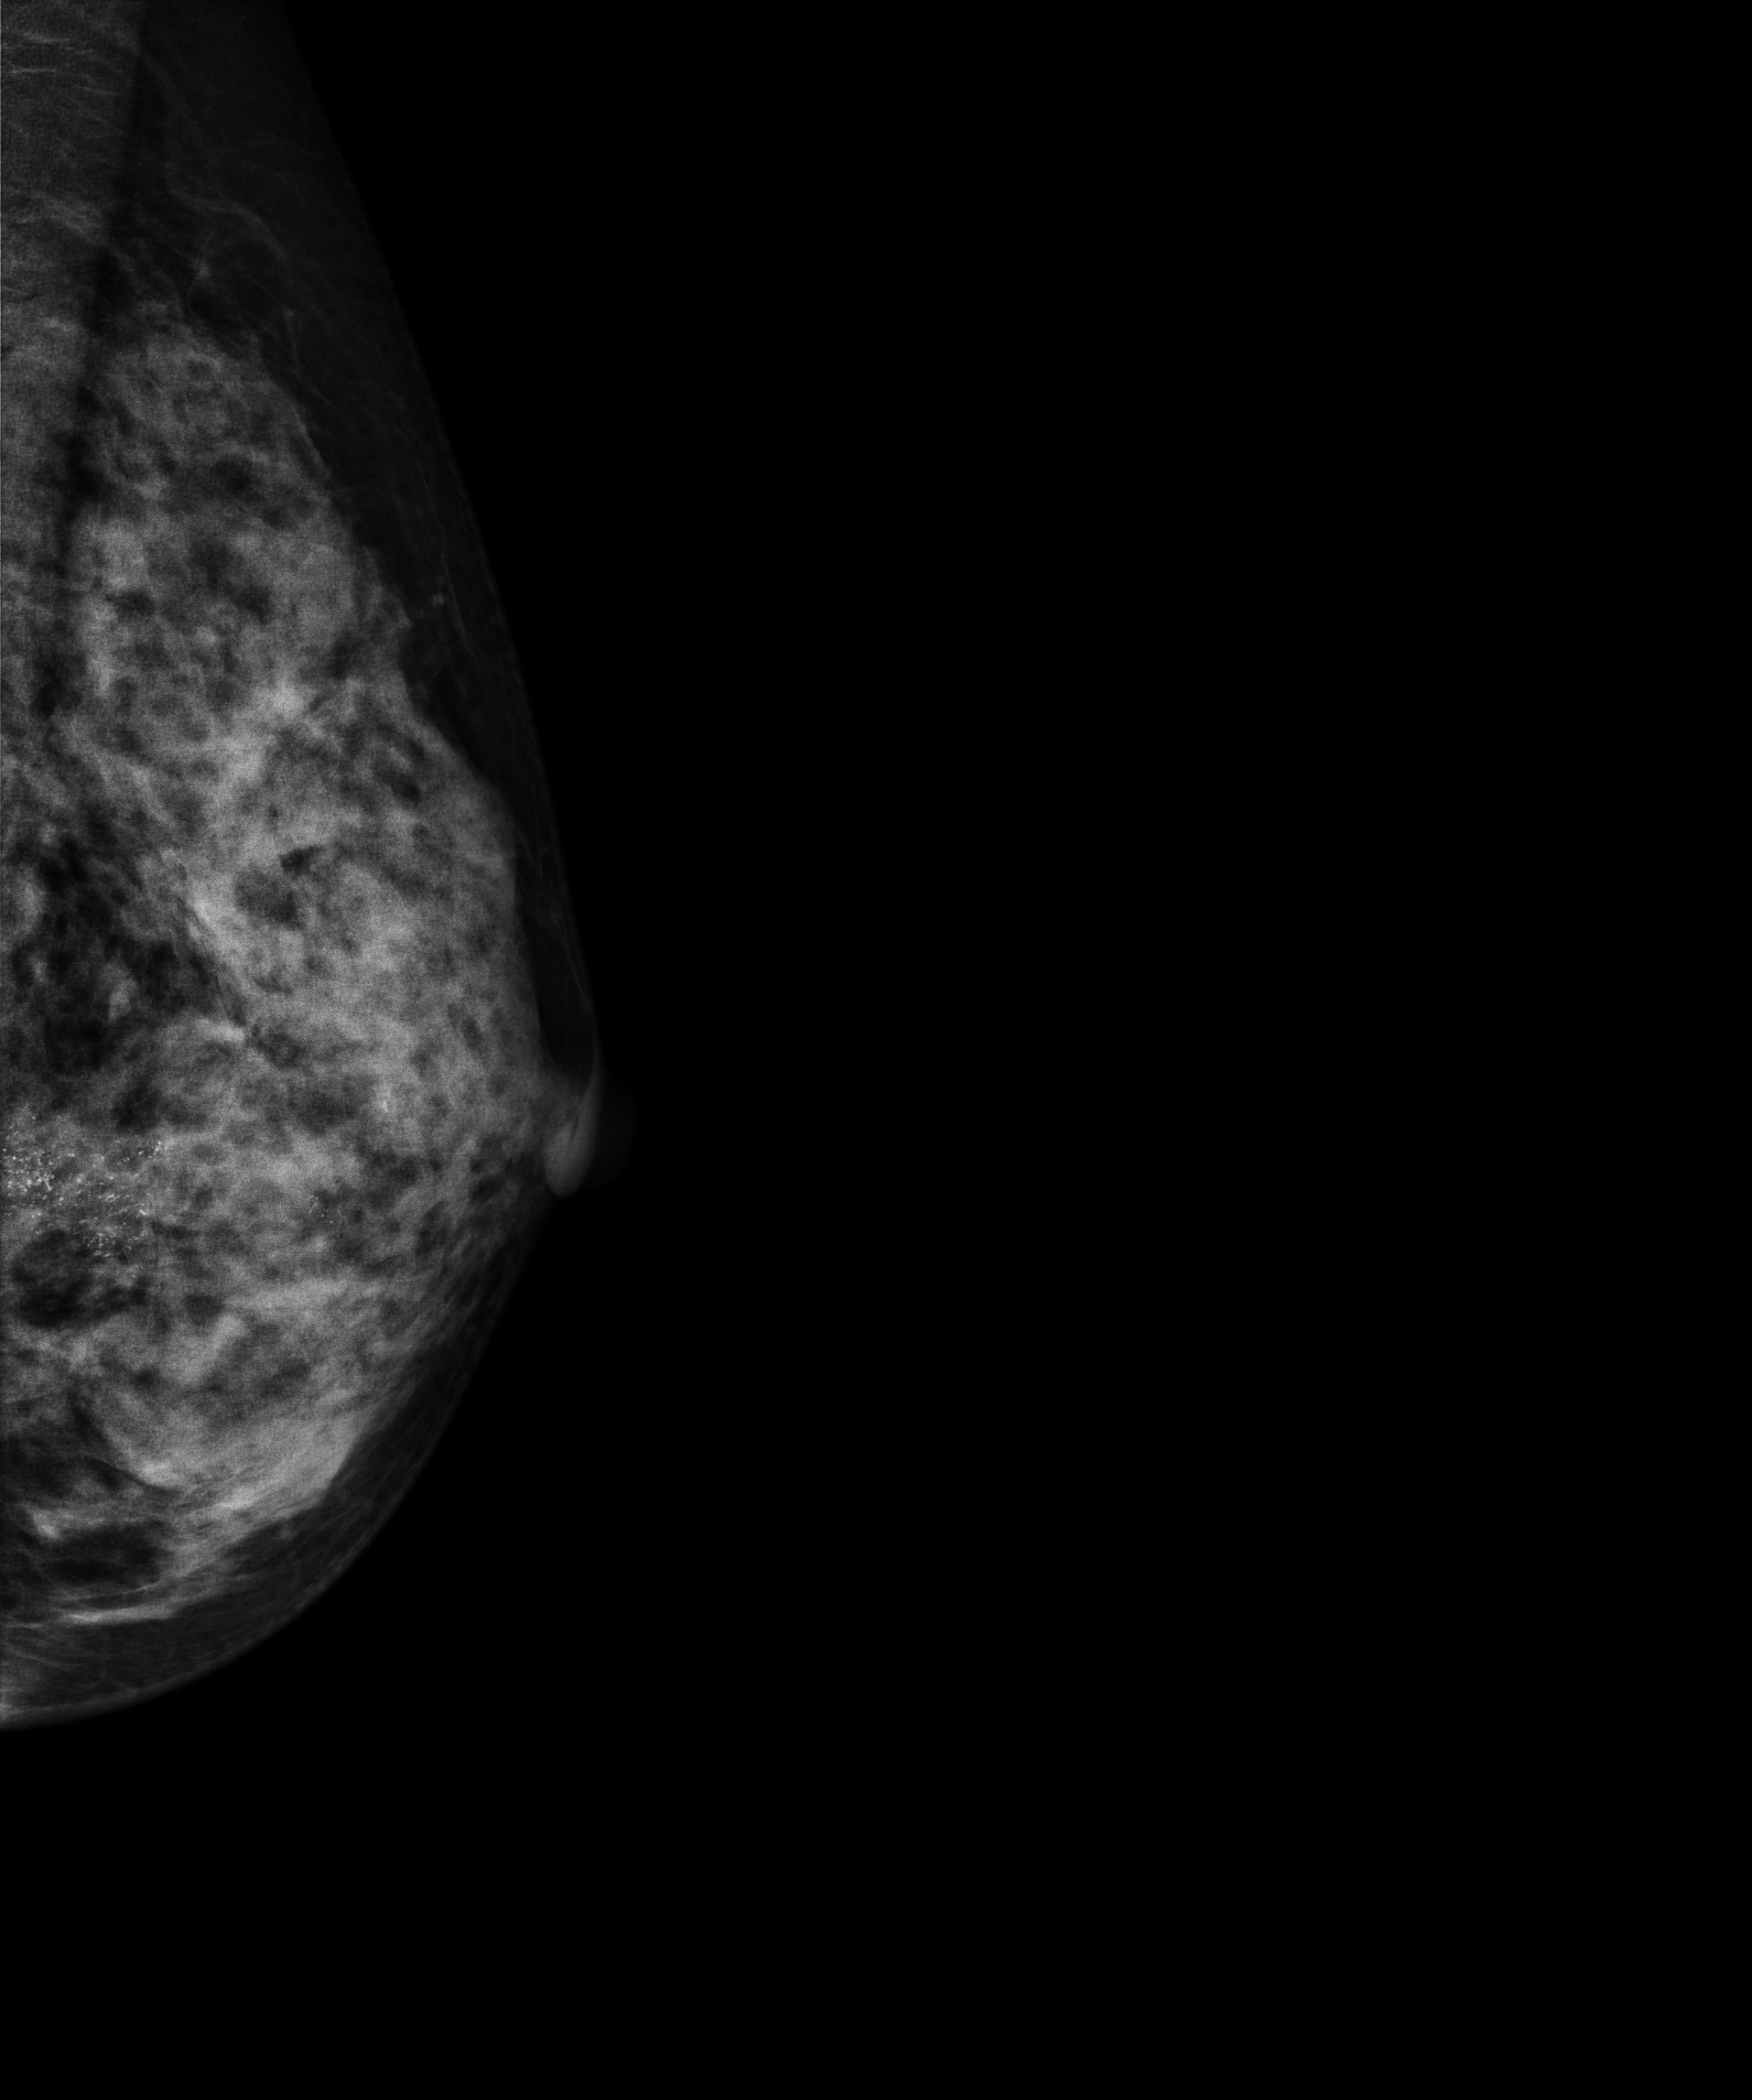
Left-breast mammogram, MLO. Patient age 45.
This breast has a mass and calcifications, biopsy-confirmed malignant.